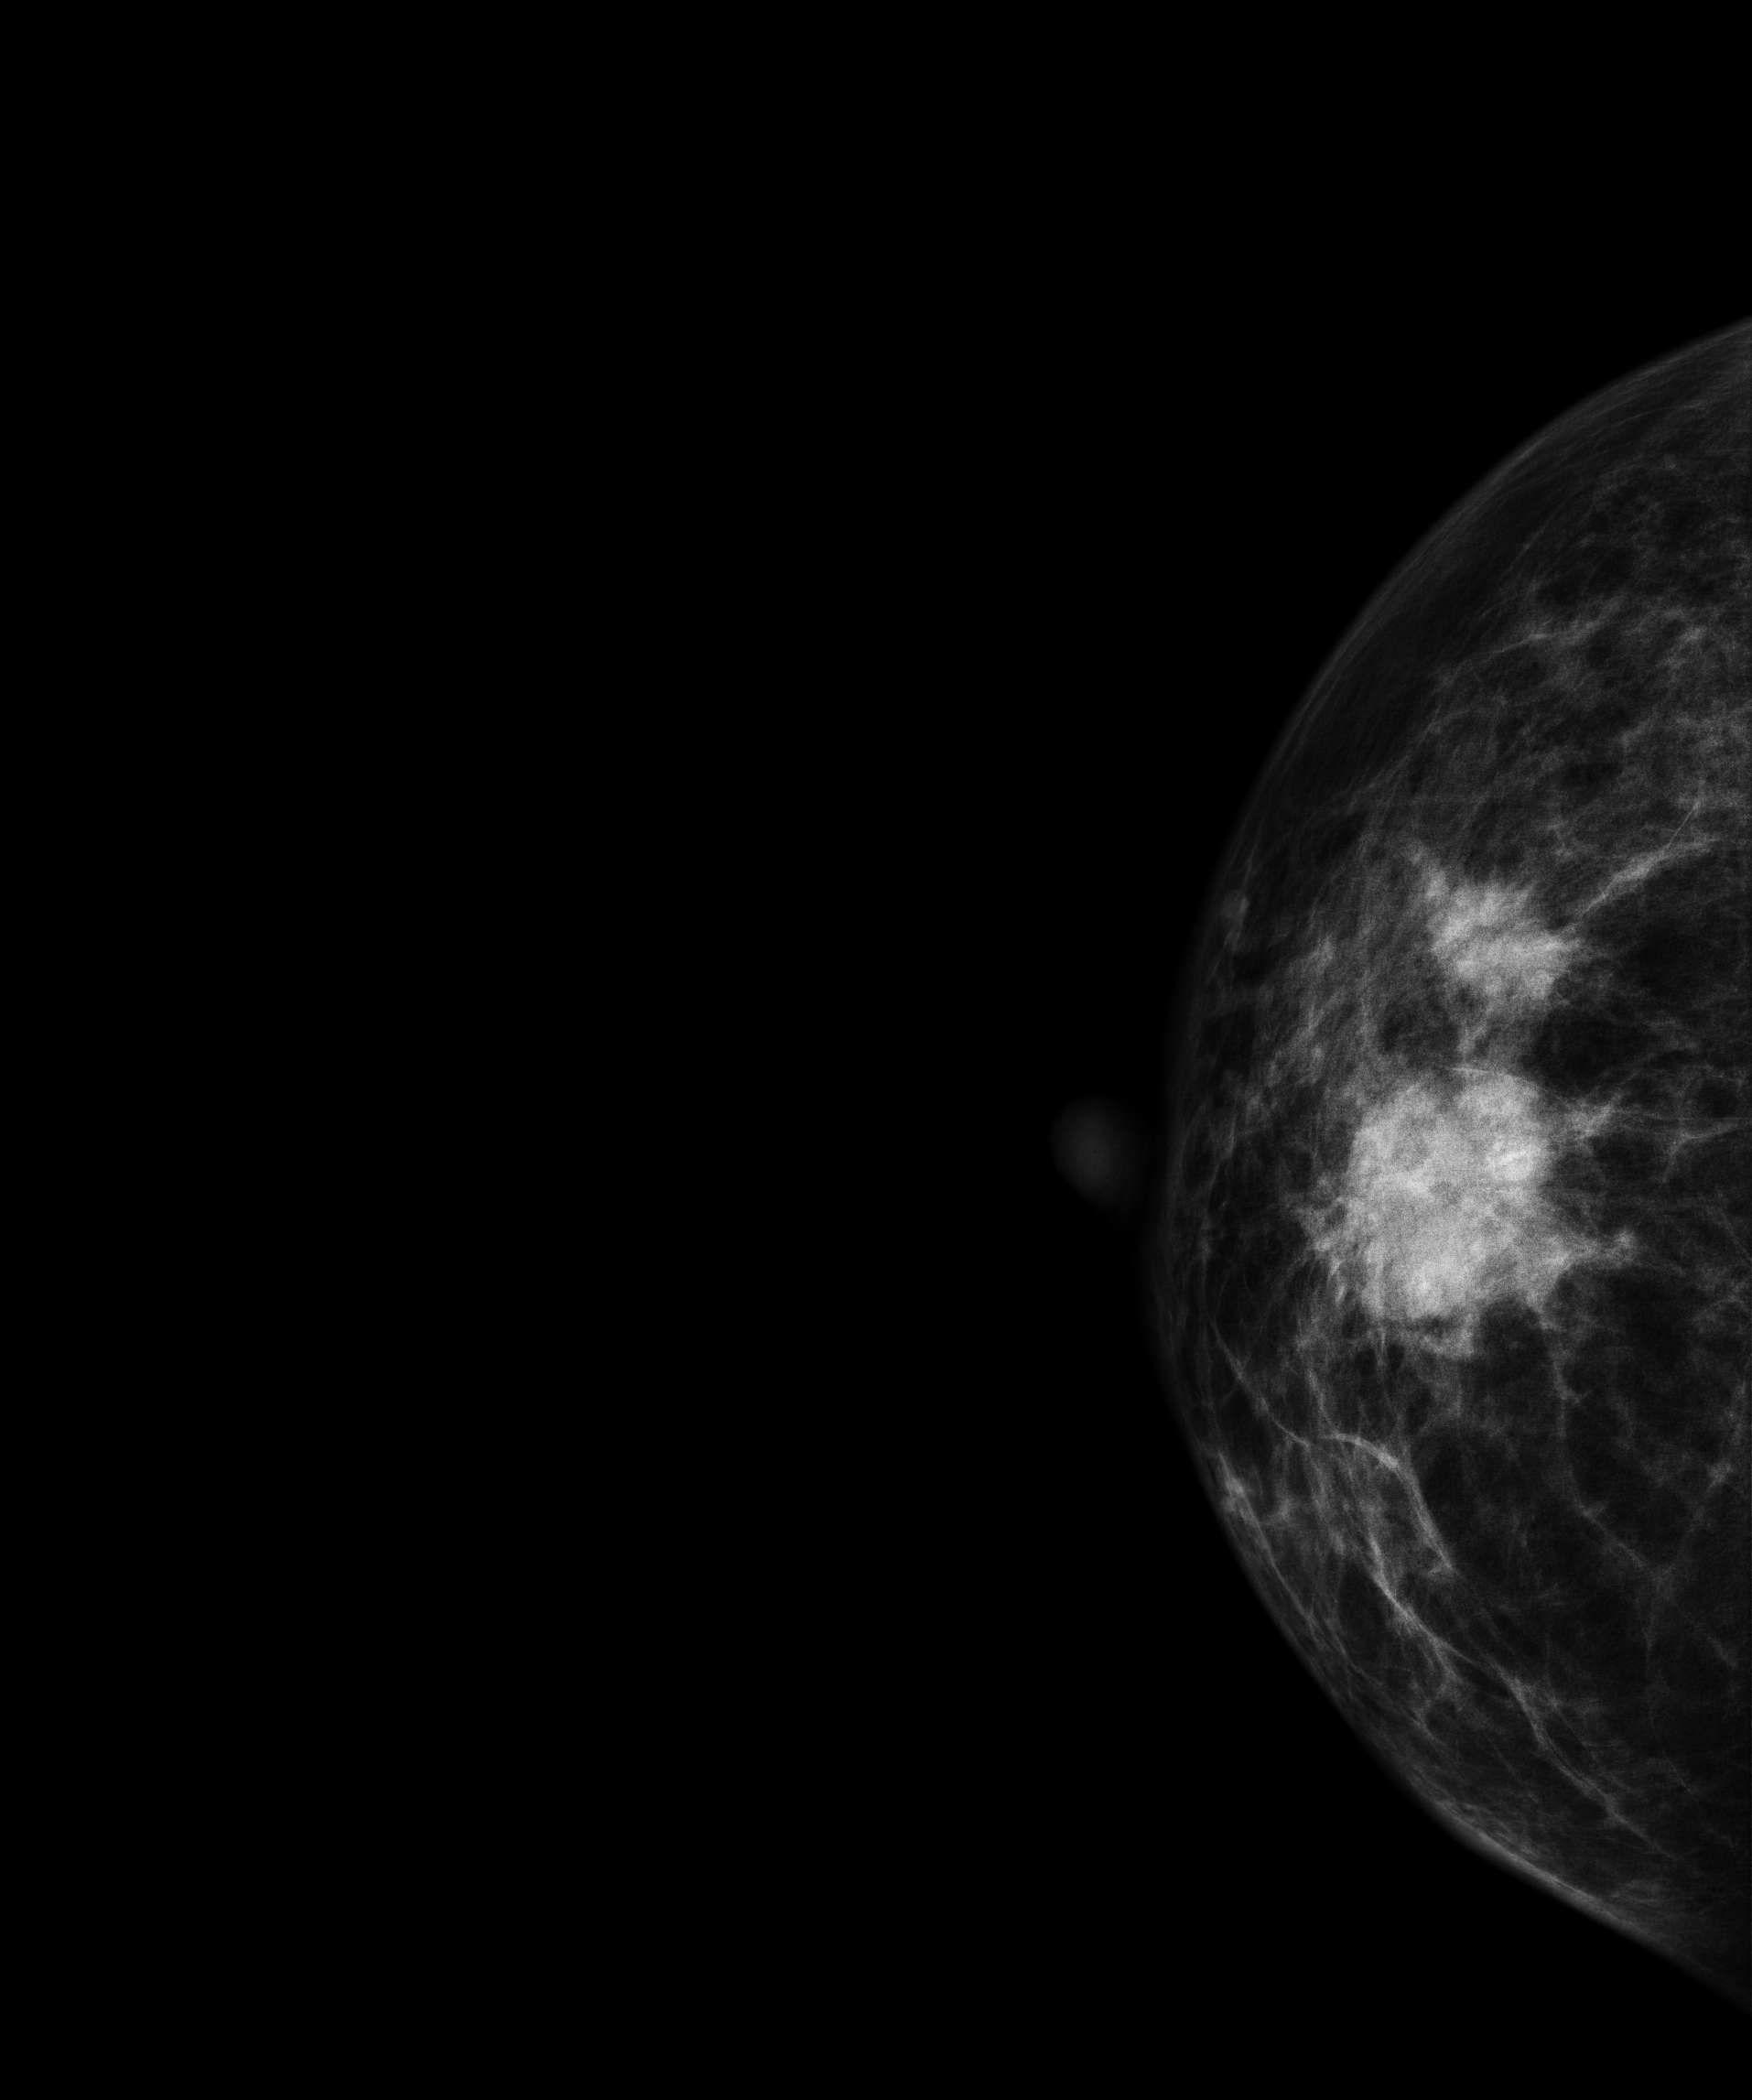
Mammogram, right breast, CC view. Patient age 58.
This breast has a mass, biopsy-proven malignant. Molecular subtype: luminal B.